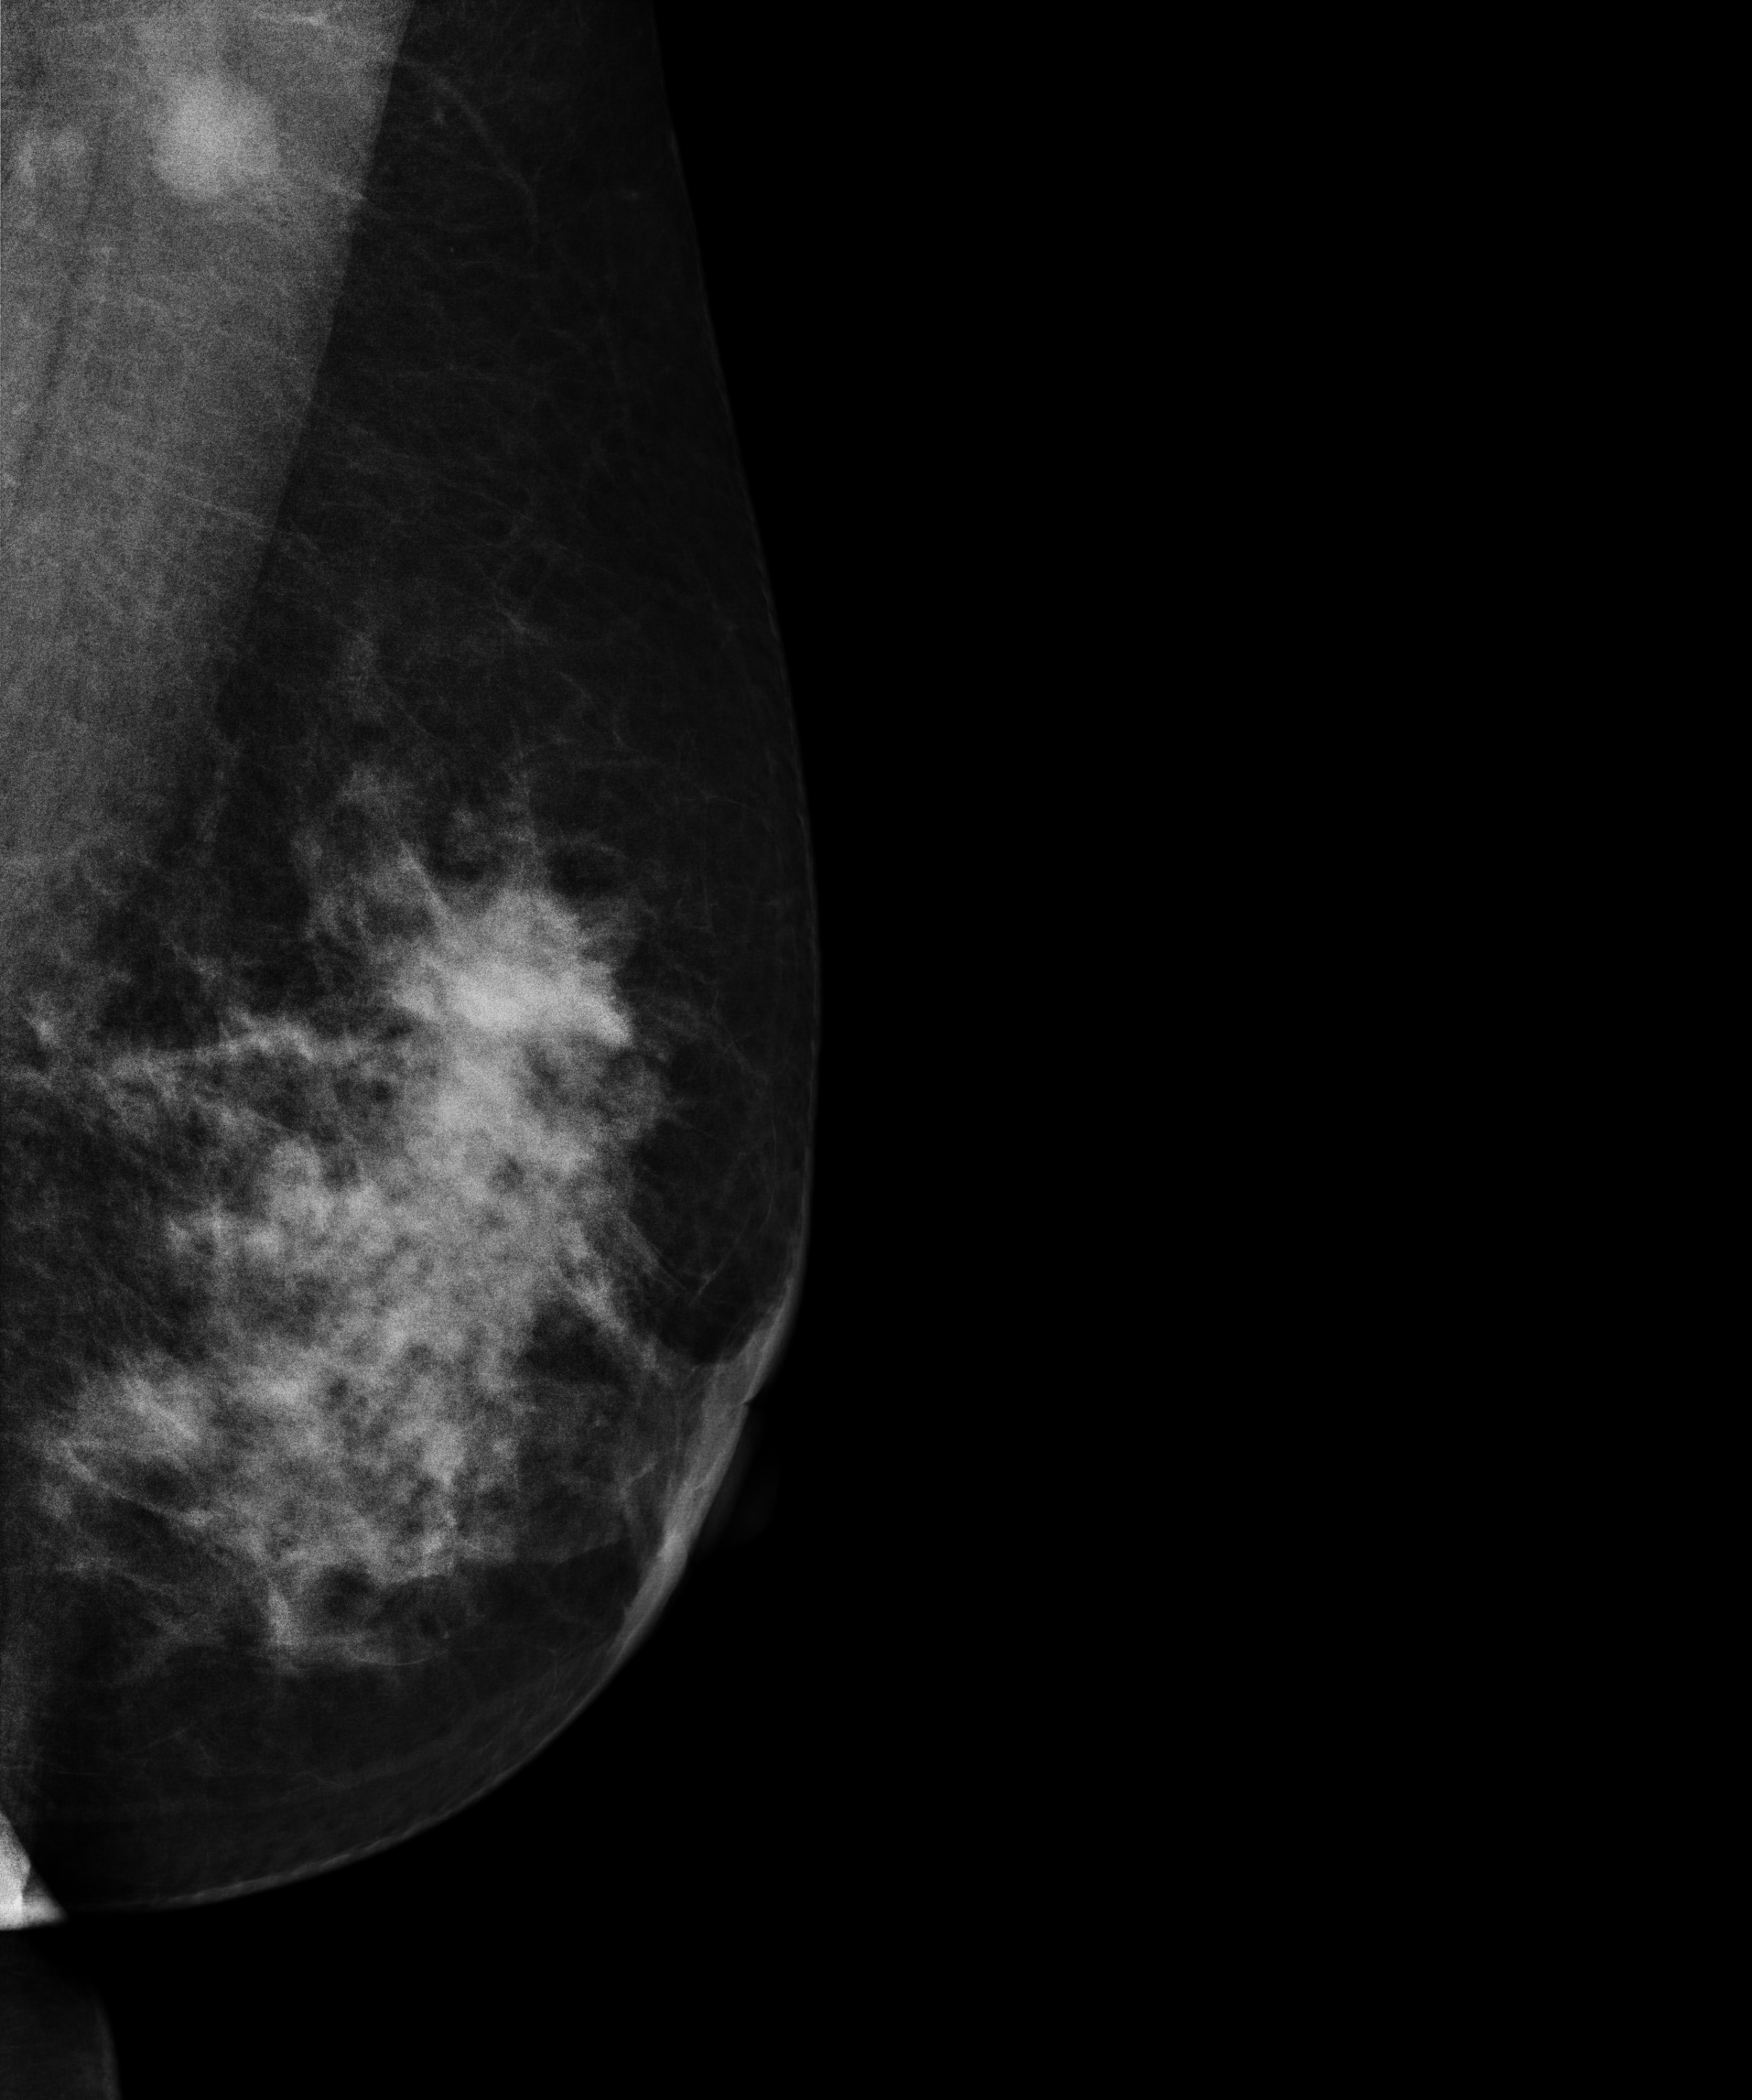
Medio-lateral oblique mammogram of the left breast. 49-year-old patient.
This breast has a mass, biopsy-confirmed malignant.